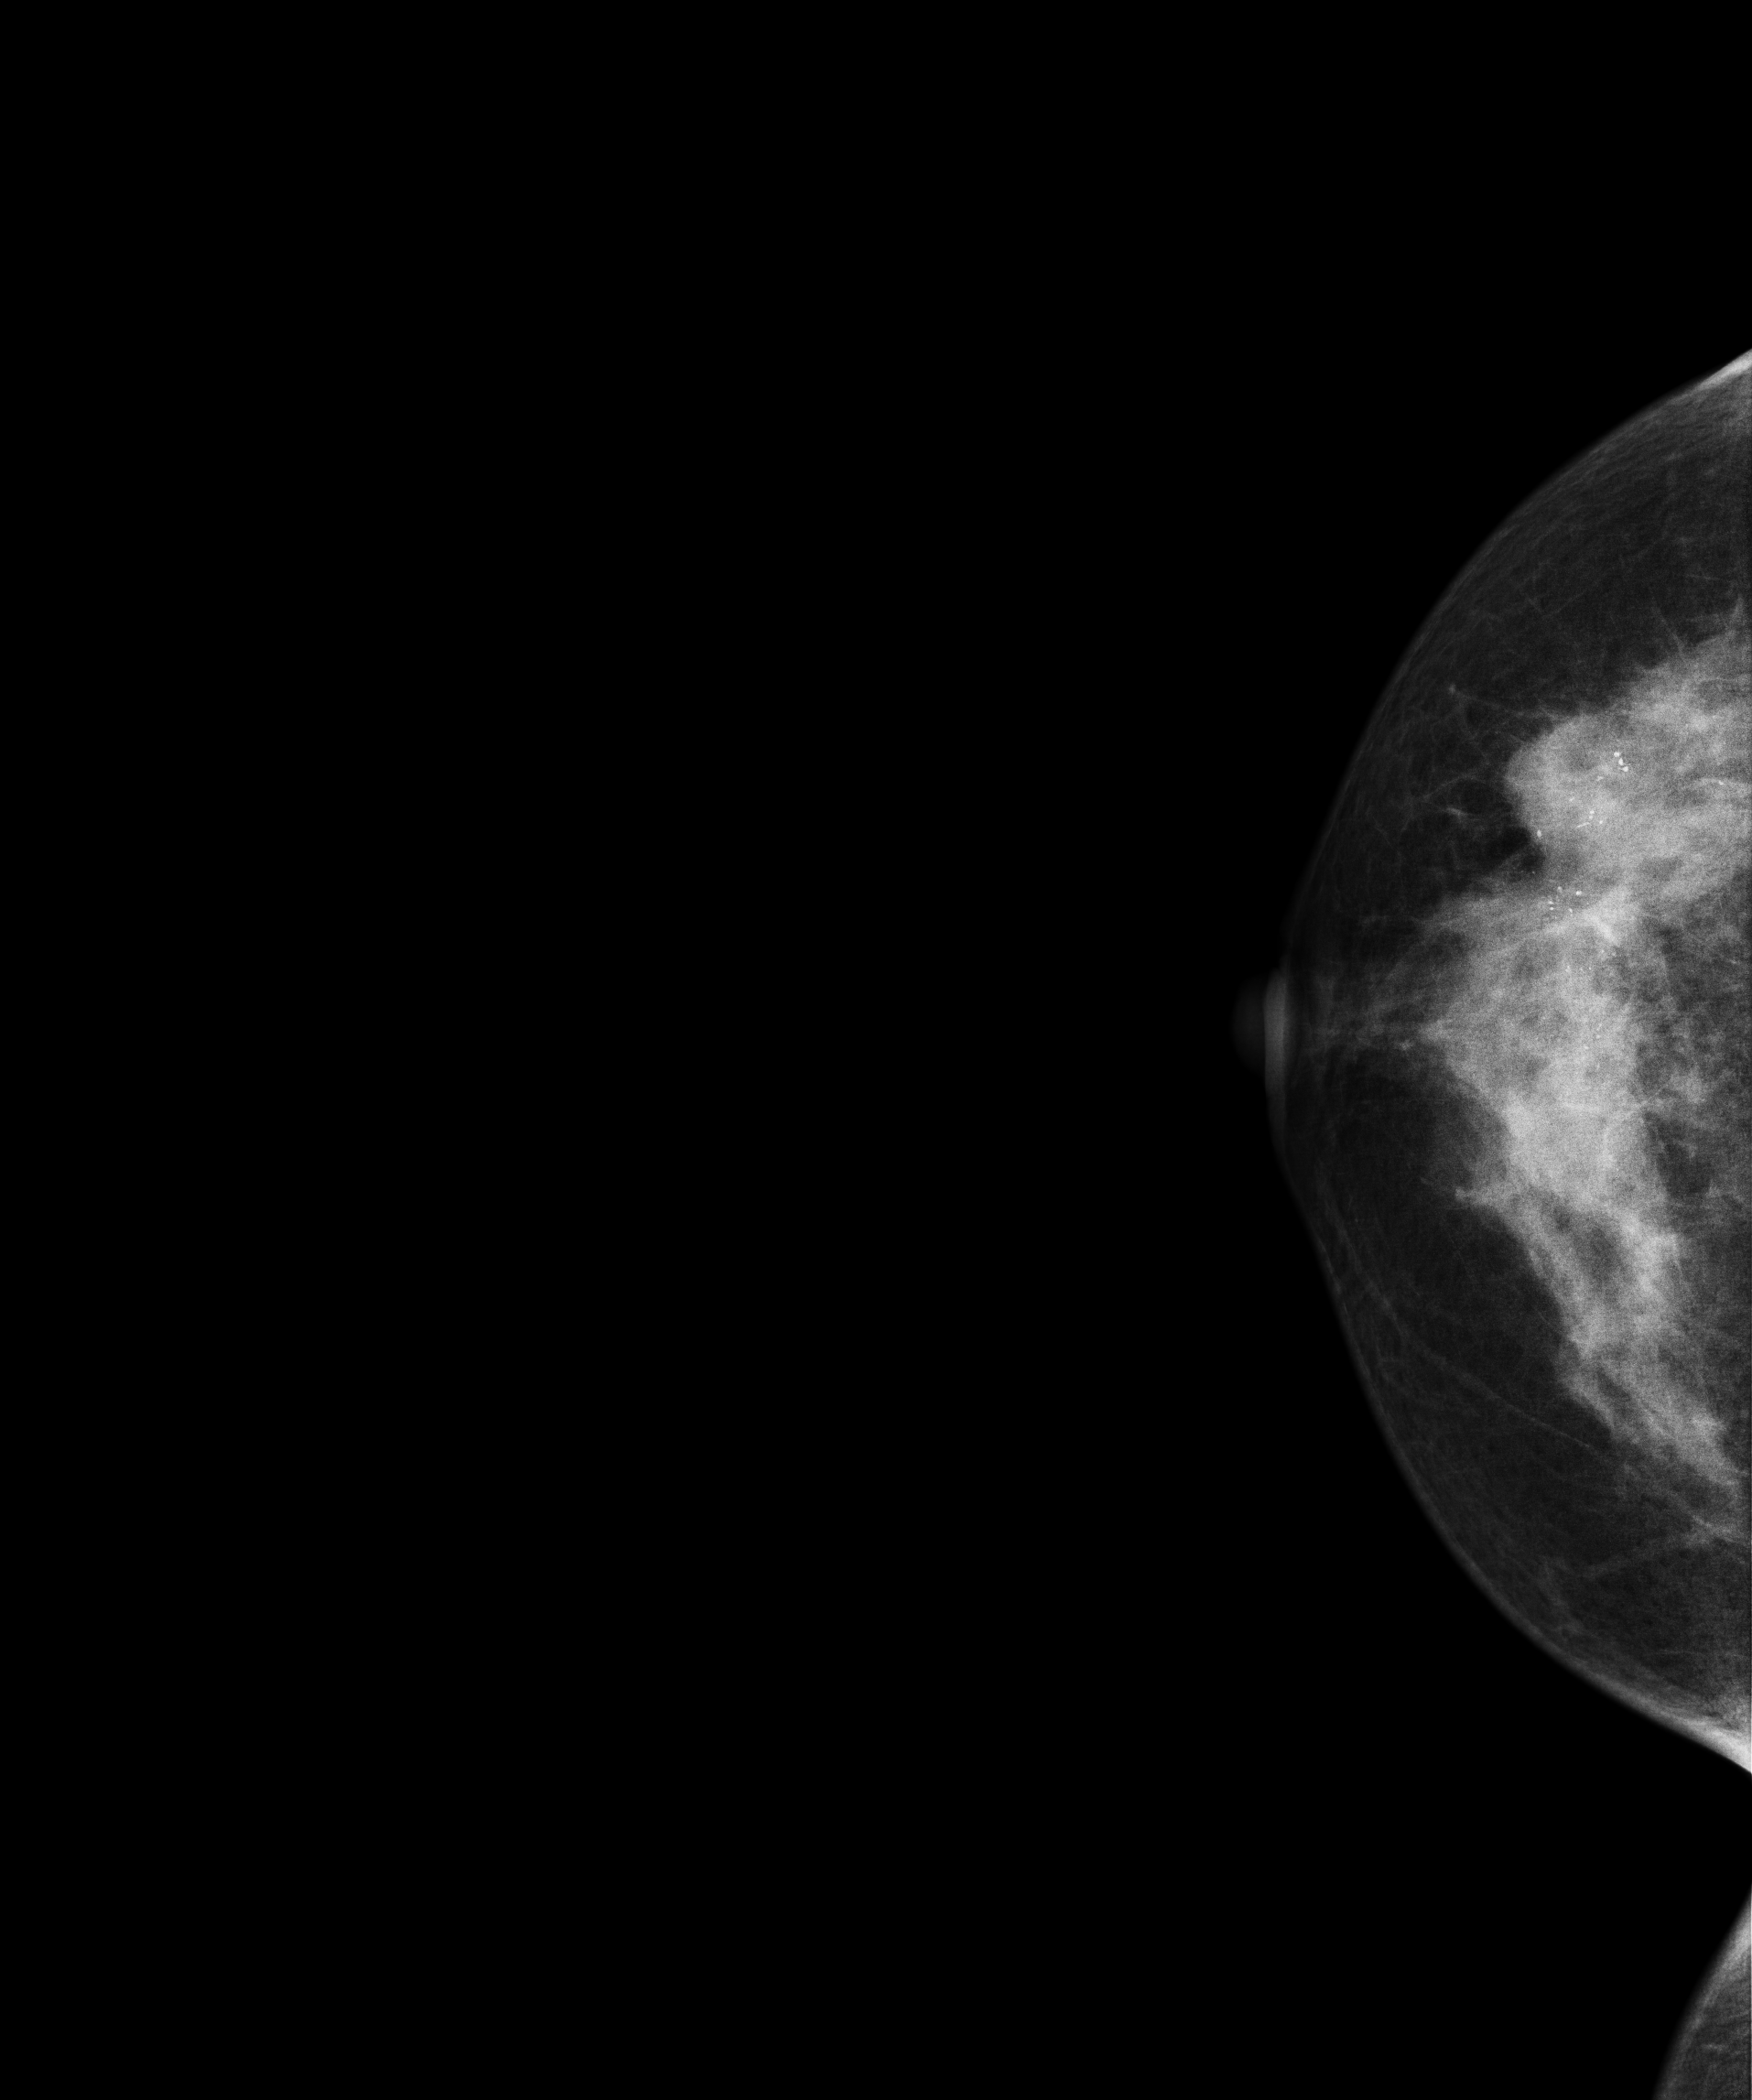
Mammogram, right breast, cranio-caudal view. 39 y/o patient.
This breast has calcifications, histologically confirmed malignant. Molecular subtype: HER2-enriched.